Left-breast mammogram, cranio-caudal. 49-year-old patient.
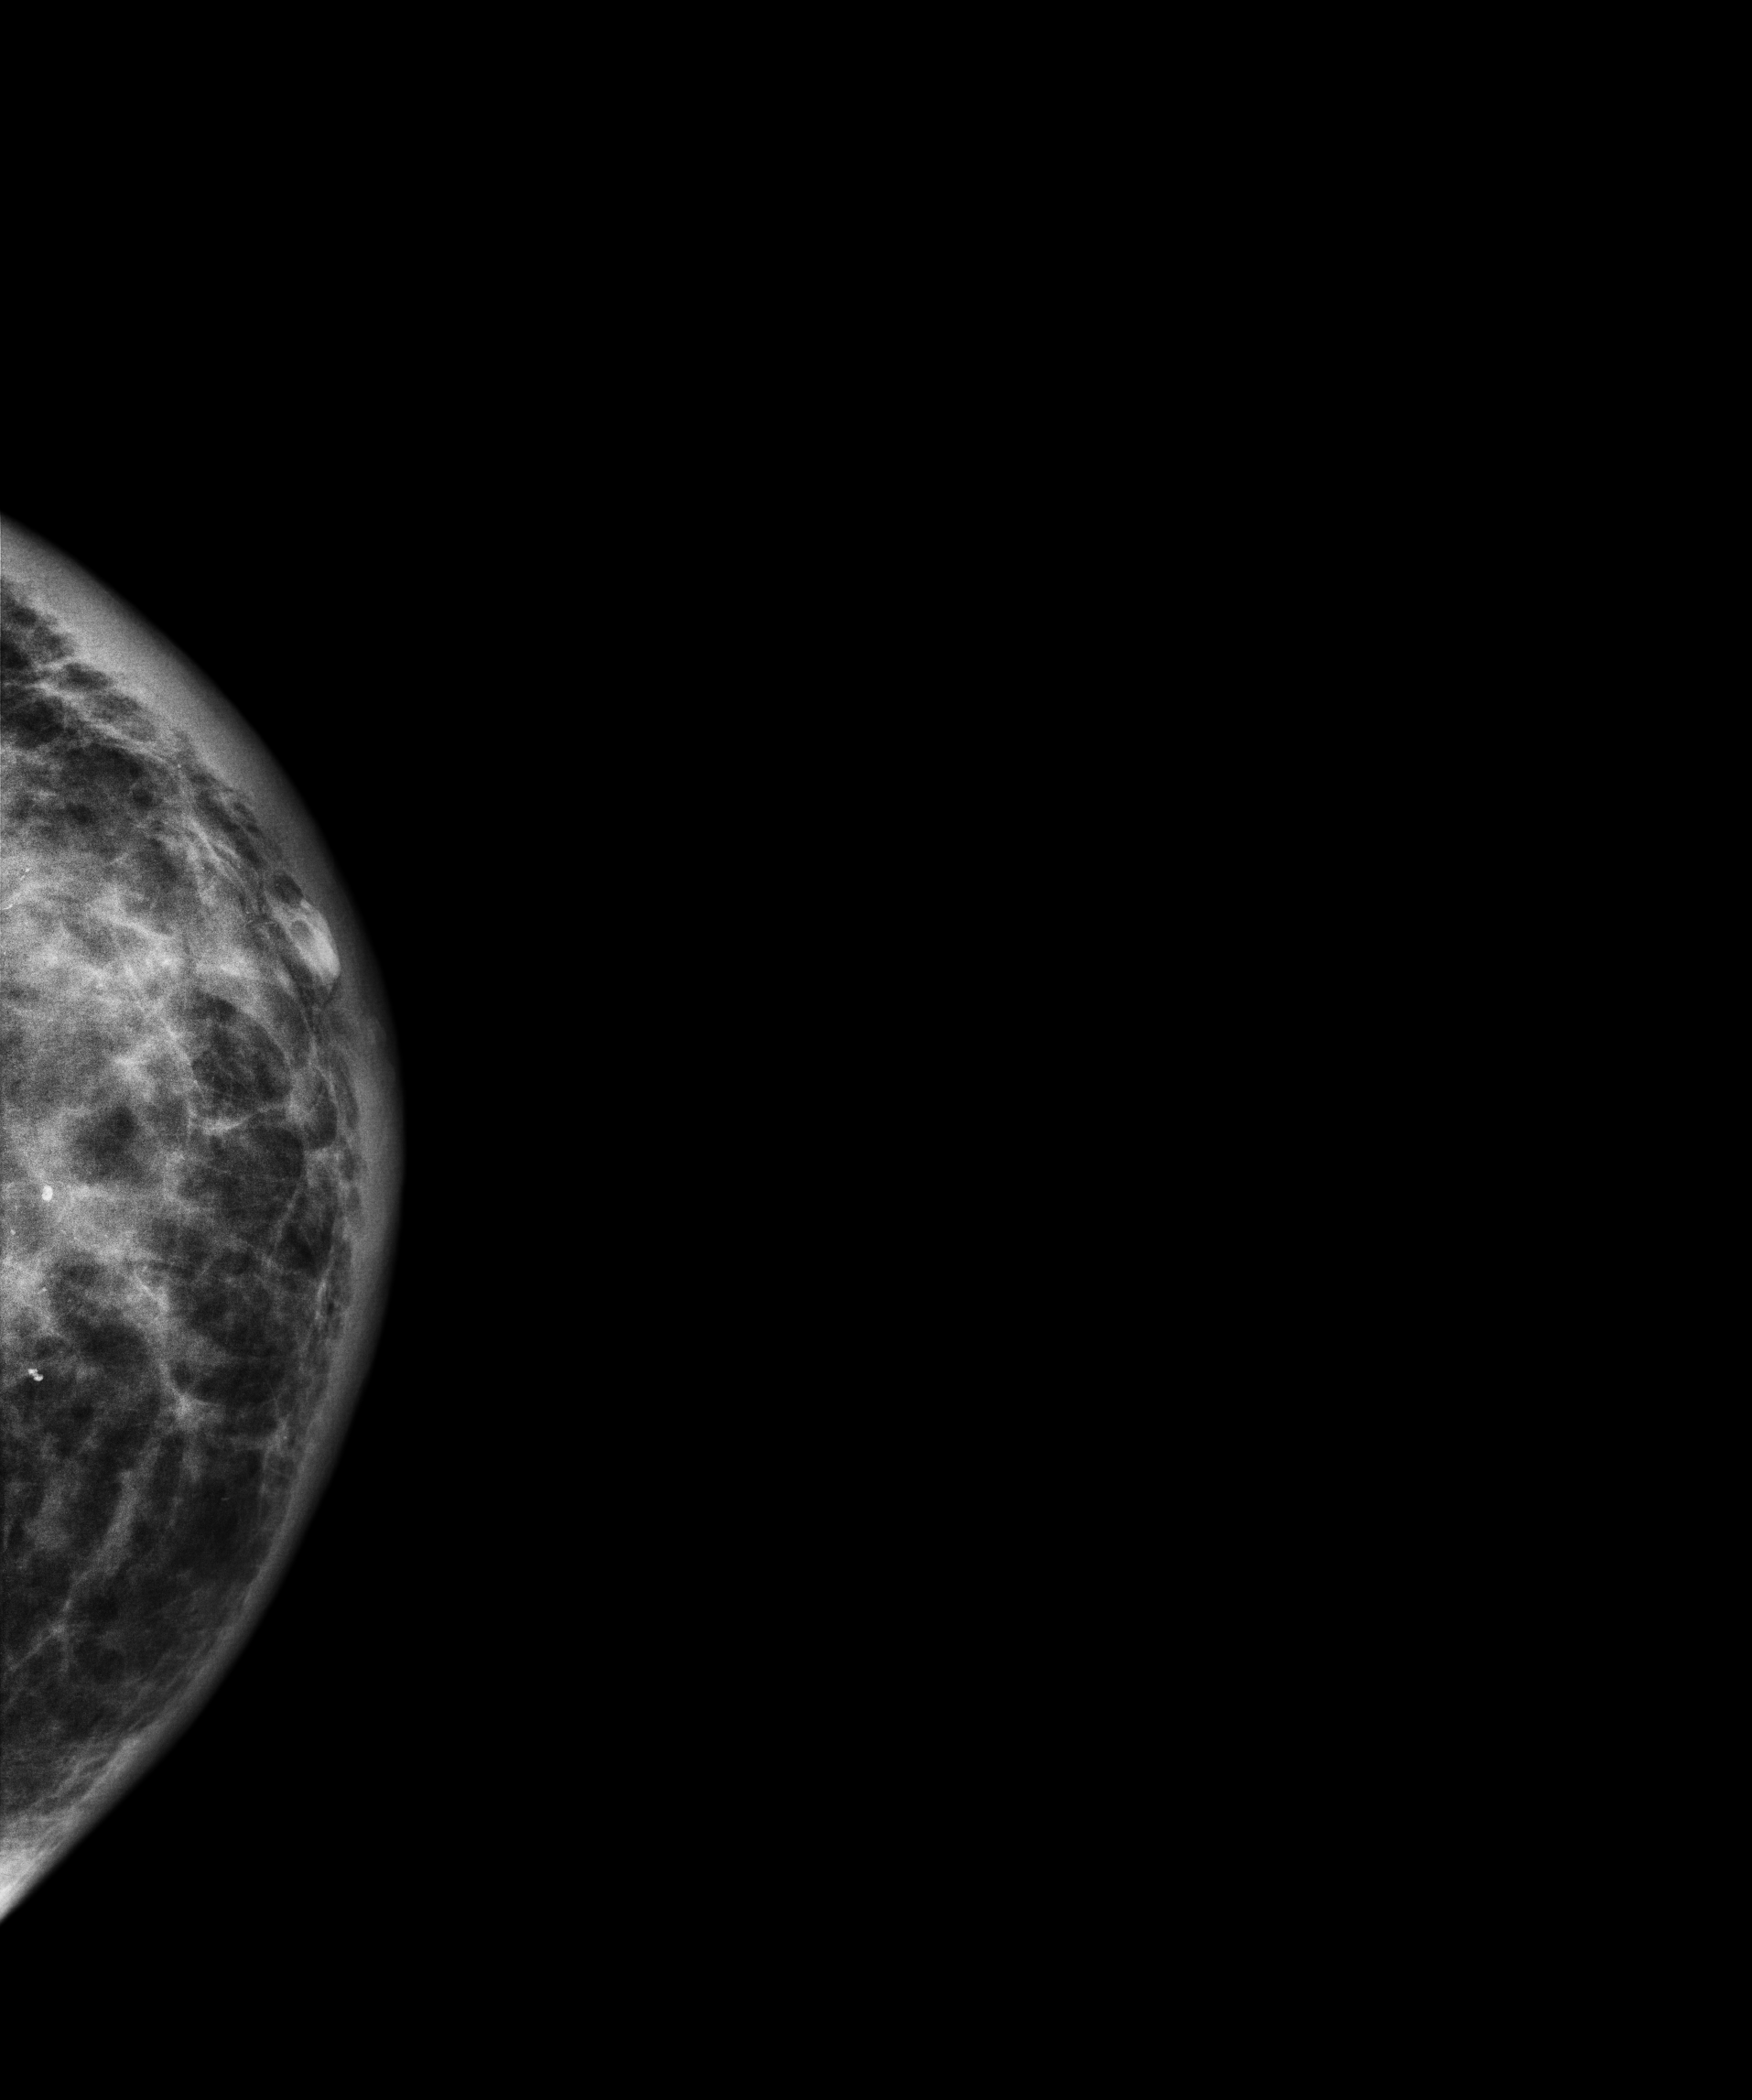
This breast has a mass and calcifications, biopsy-proven malignant.